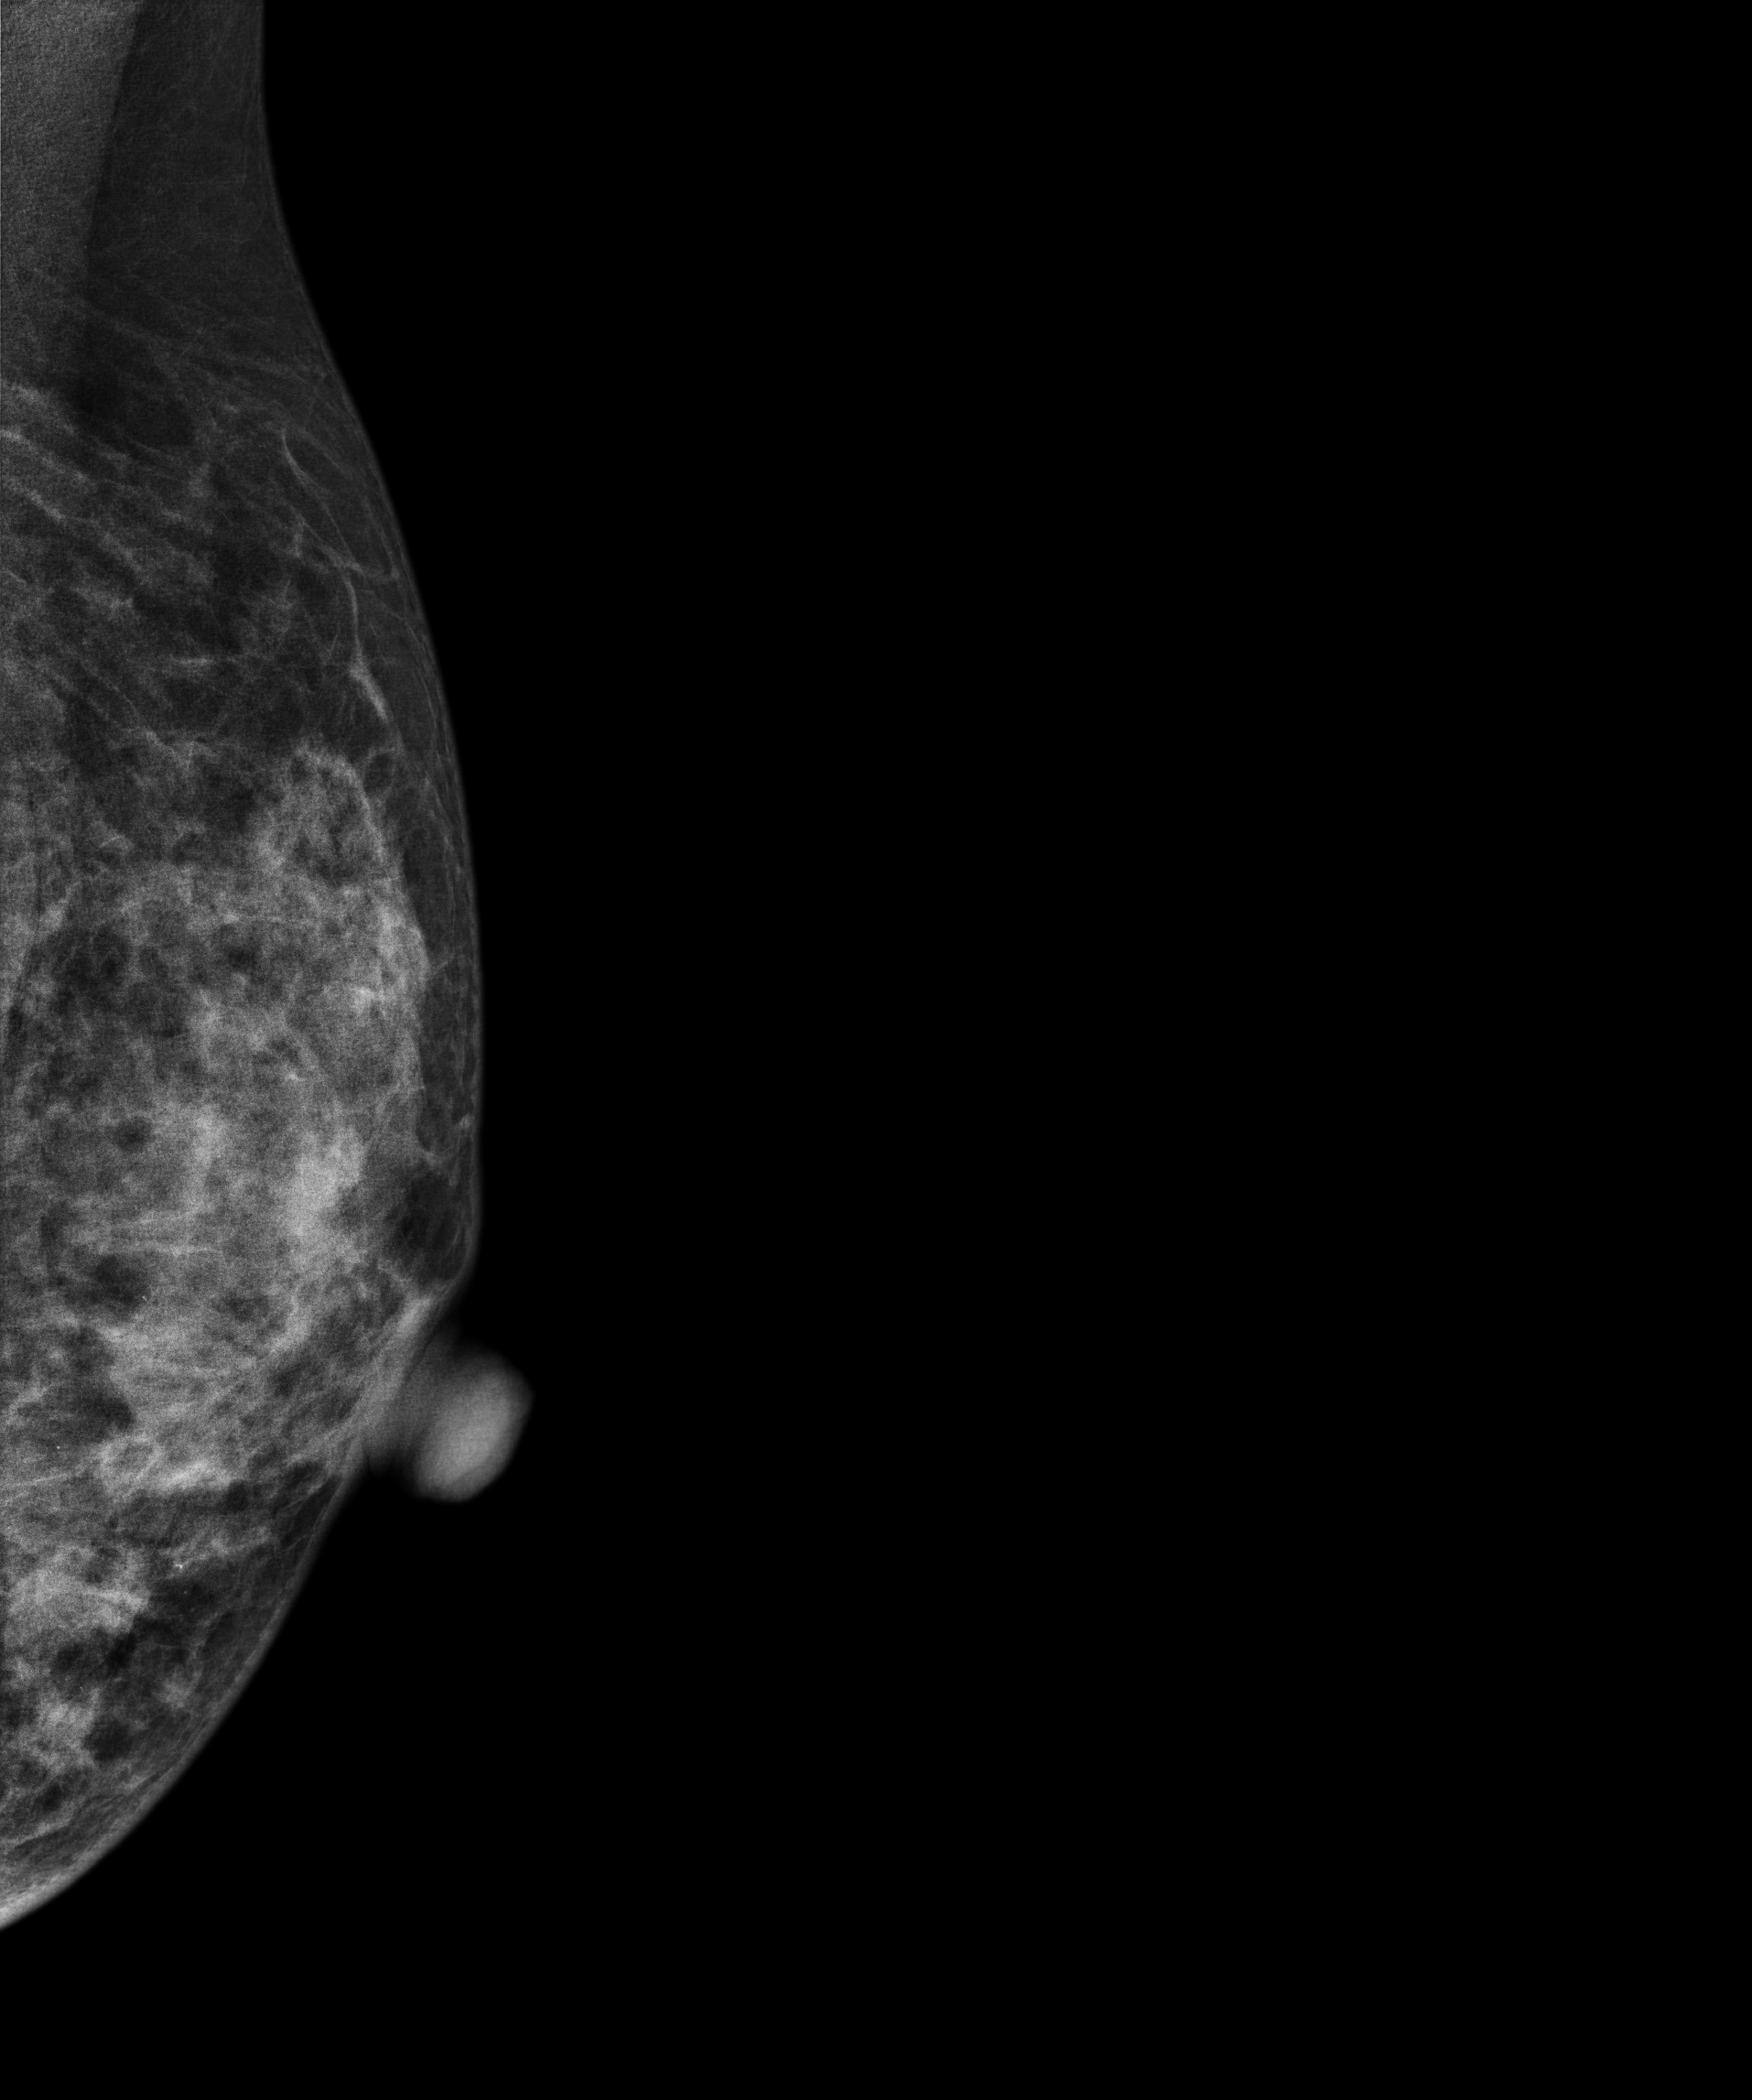
Mammogram, left breast, medio-lateral oblique view. 34-year-old patient.
This breast has a mass, biopsy-proven malignant.